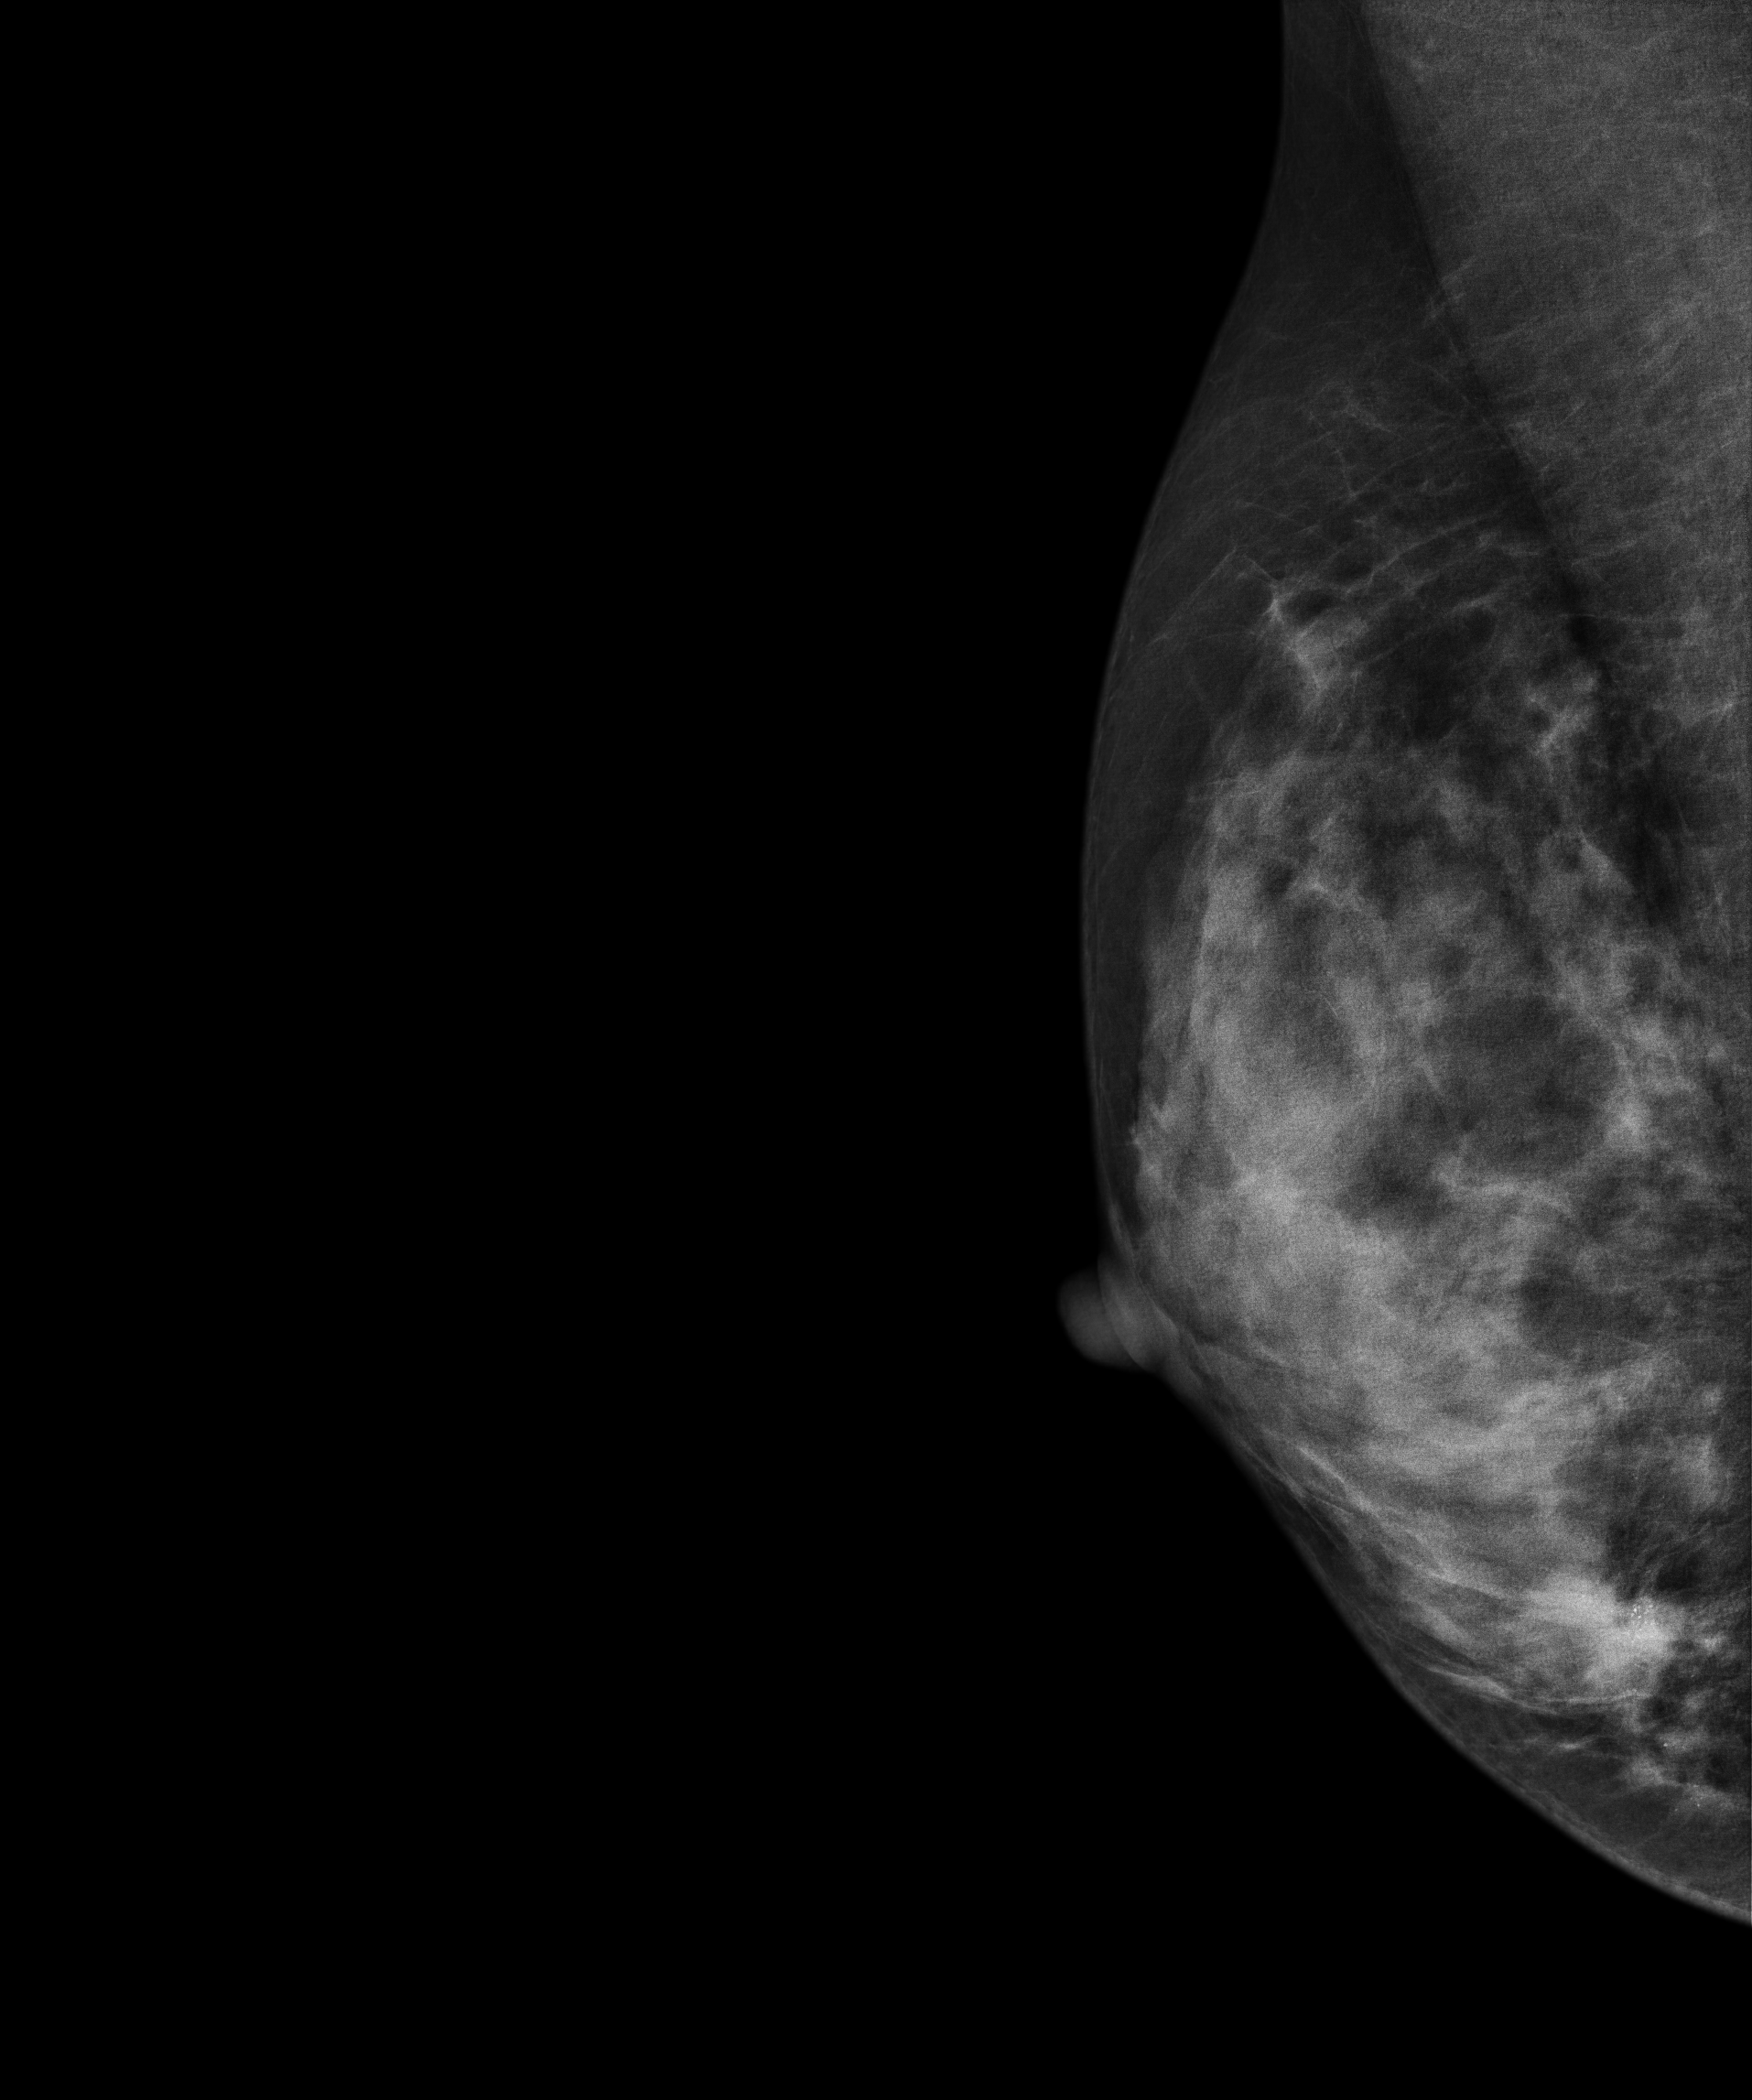
Right-breast mammogram, MLO. Patient age 34.
This breast has a mass and calcifications, pathology-confirmed malignant. Molecular subtype: luminal B.